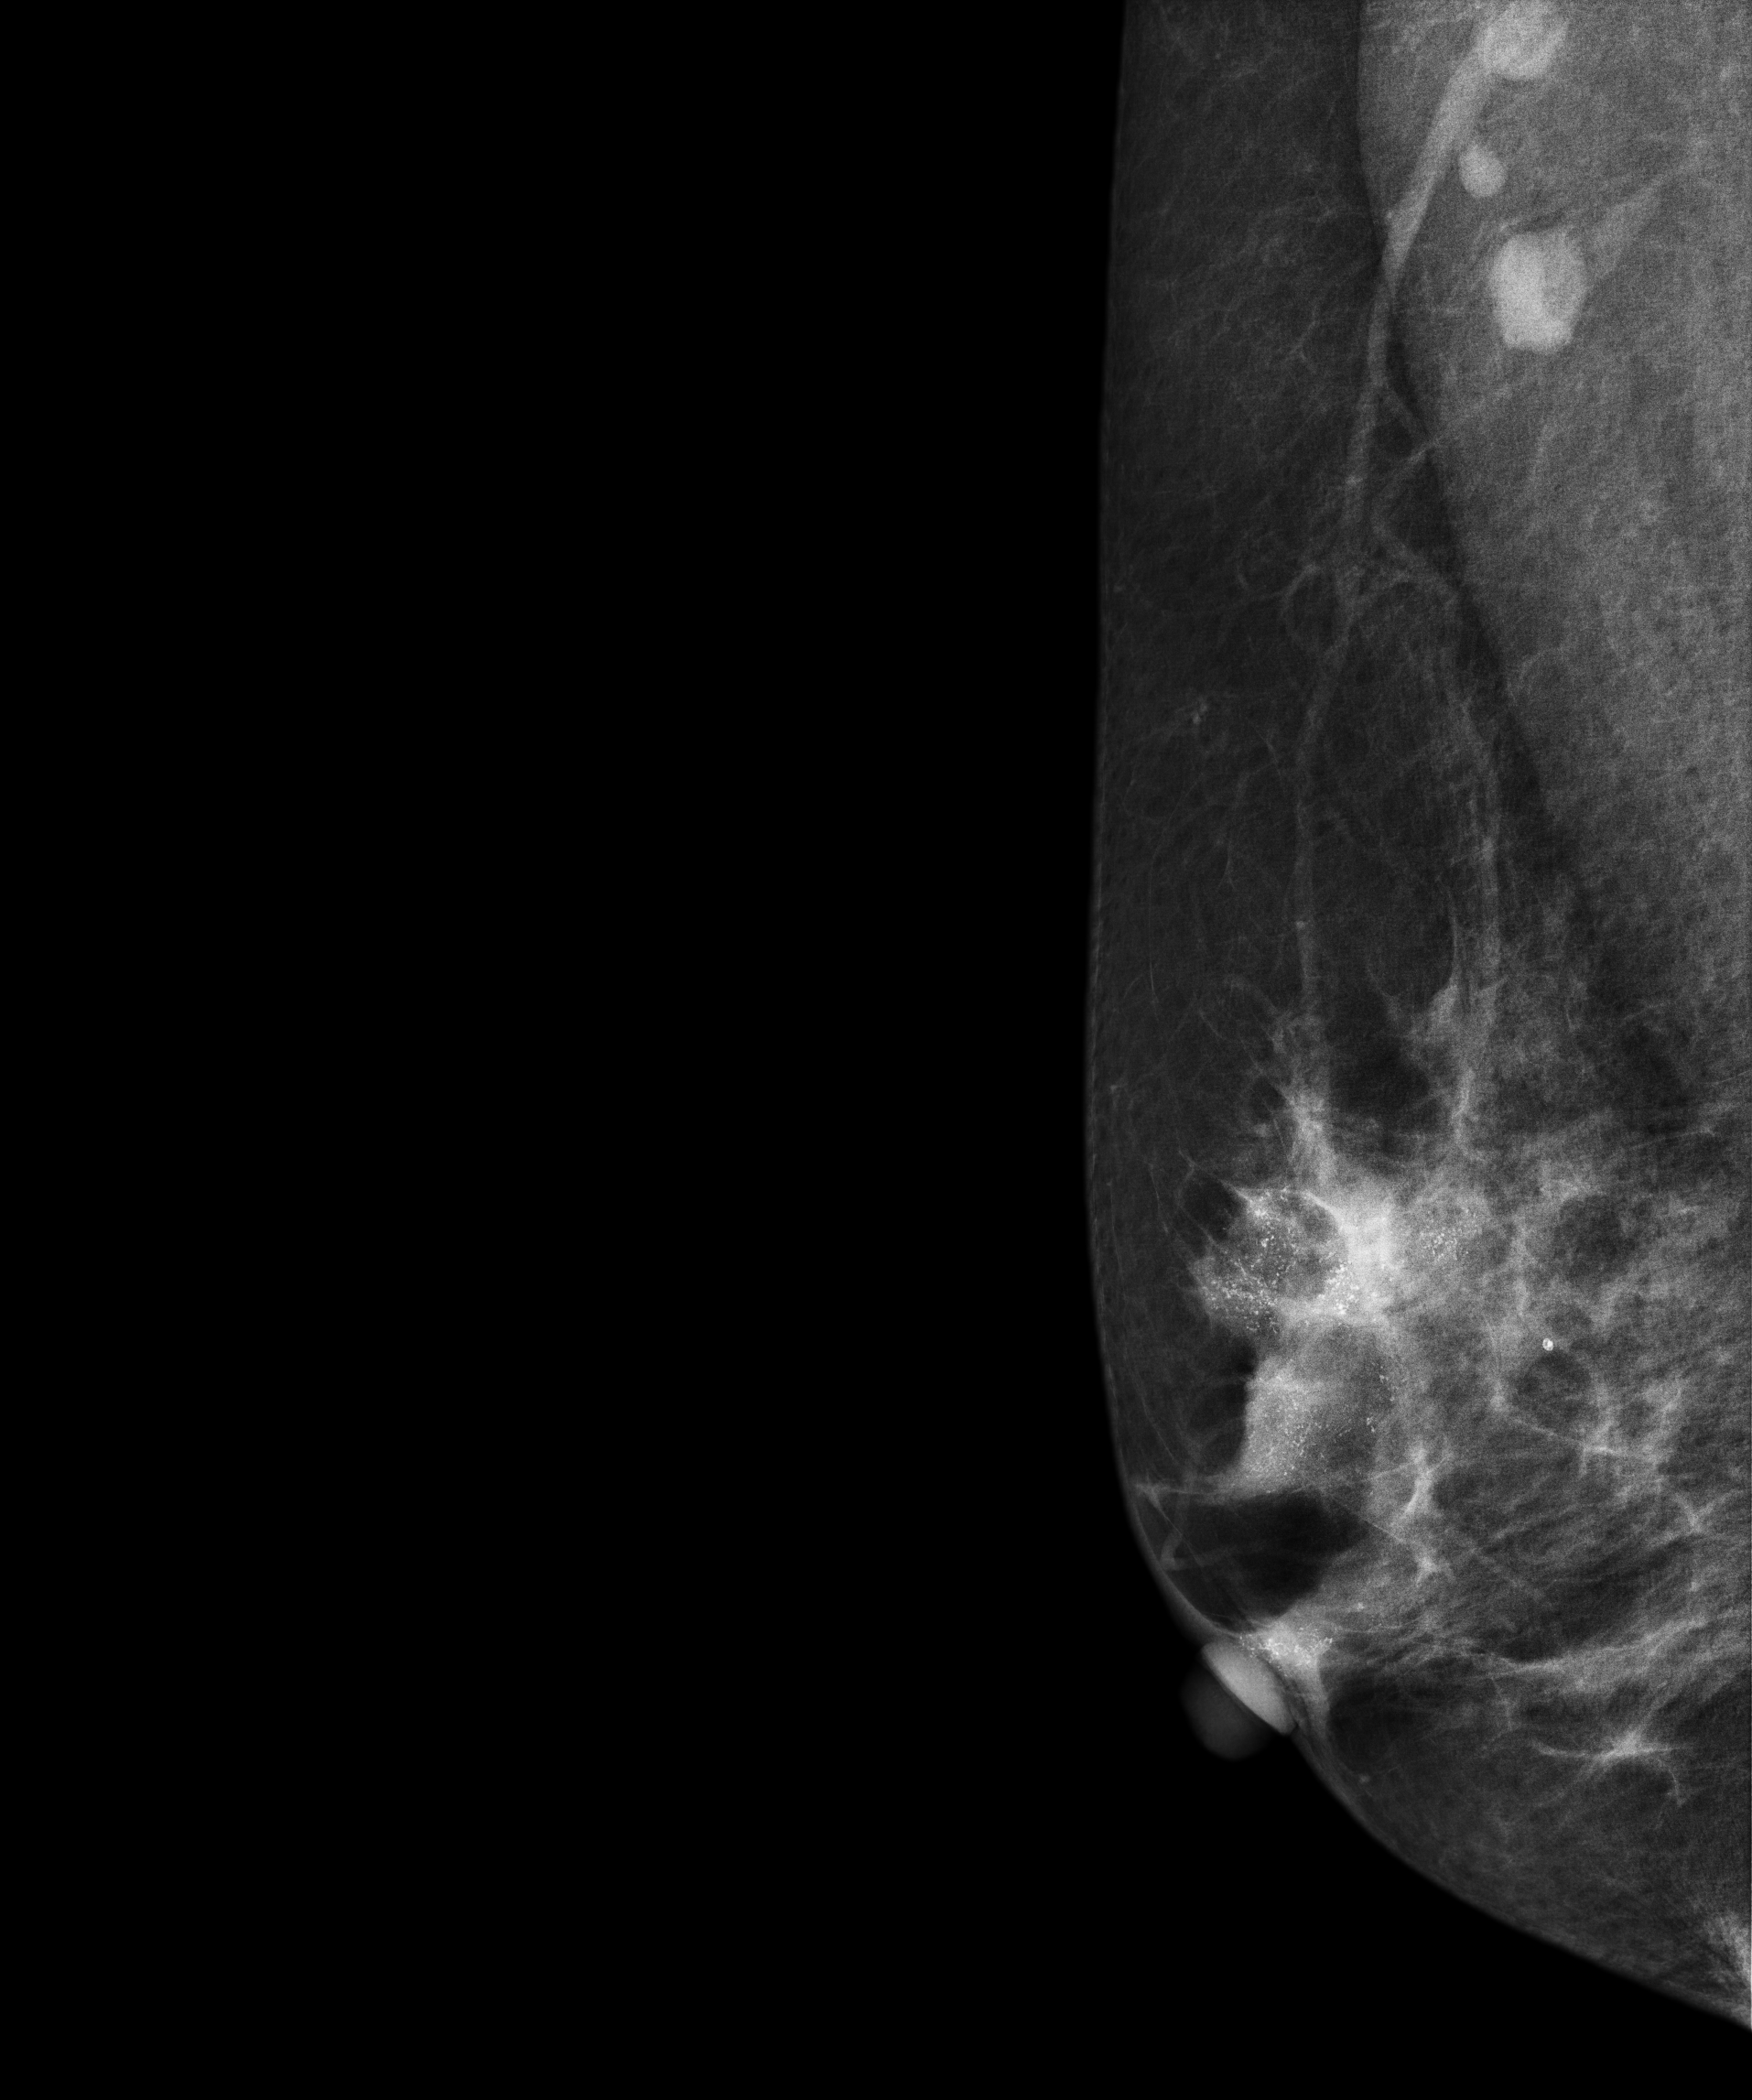
Digital mammography. Right breast, medio-lateral oblique projection. 57-year-old patient.
This breast has a mass and calcifications, biopsy-proven malignant. Molecular subtype: luminal B.